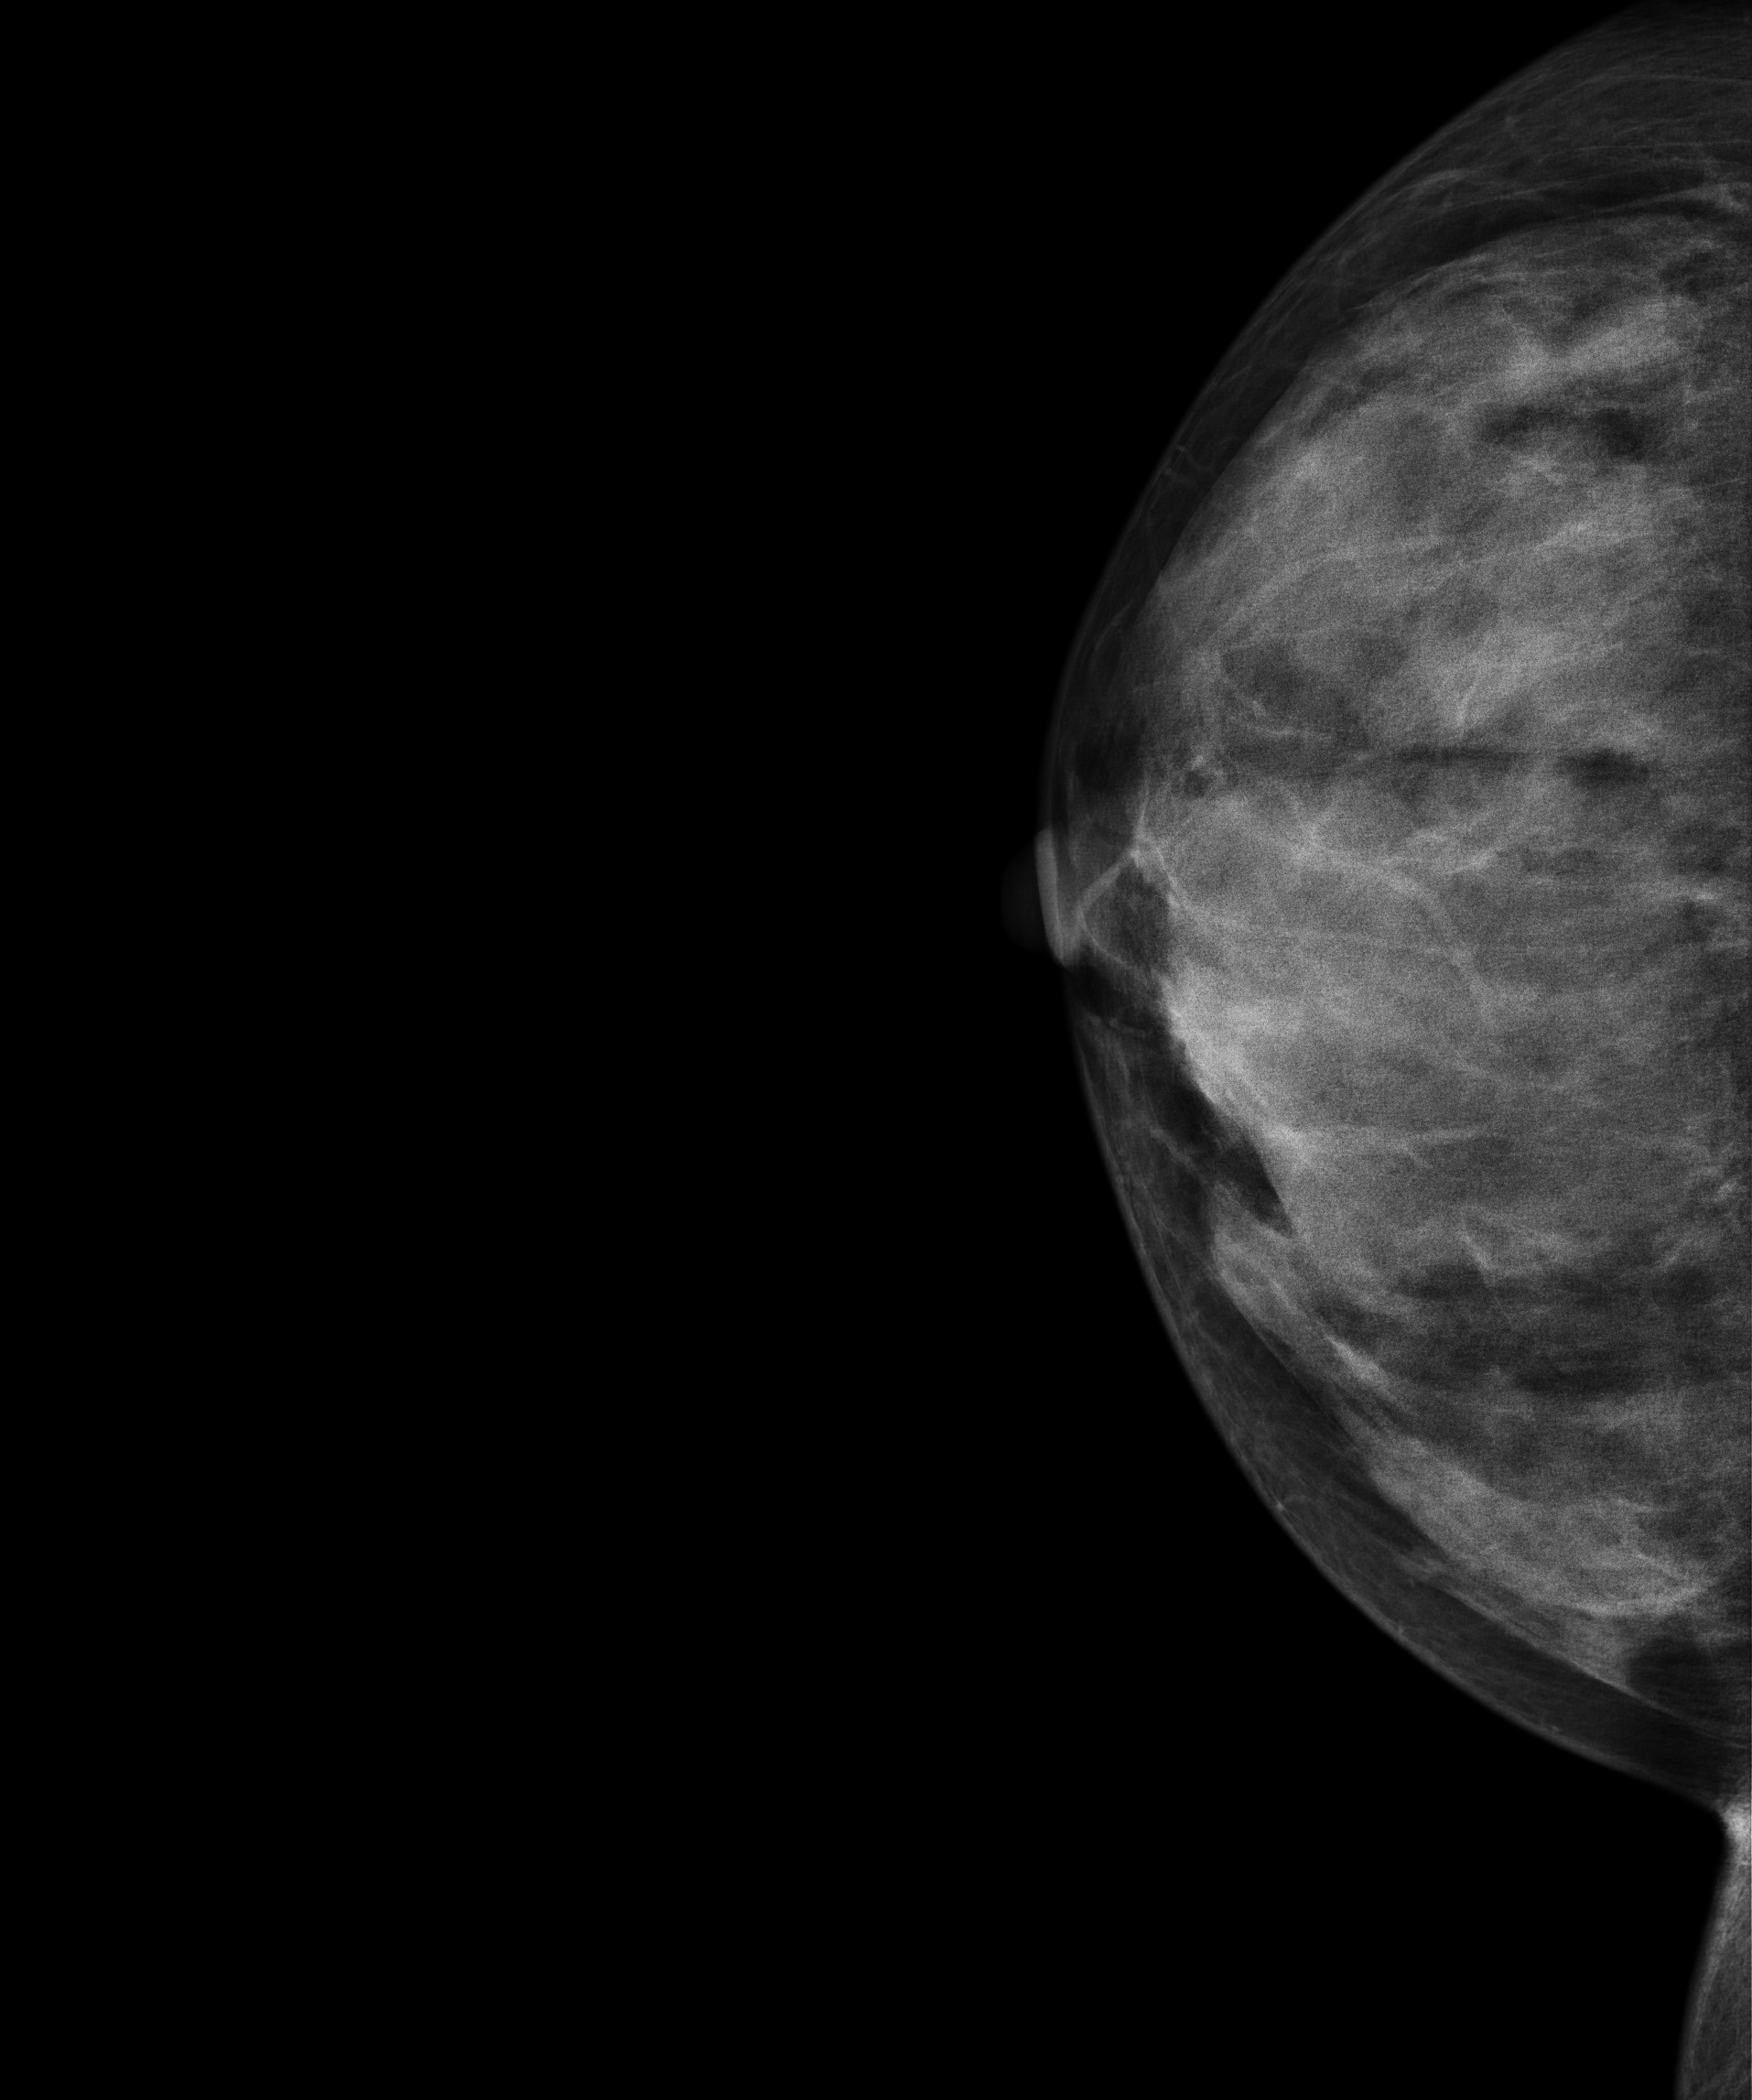
Digital mammography. Right breast, cranio-caudal projection. 25-year-old patient.
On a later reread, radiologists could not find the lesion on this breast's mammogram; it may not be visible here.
This breast has a mass, biopsy-confirmed benign.